Cranio-caudal mammogram of the right breast. 36-year-old patient.
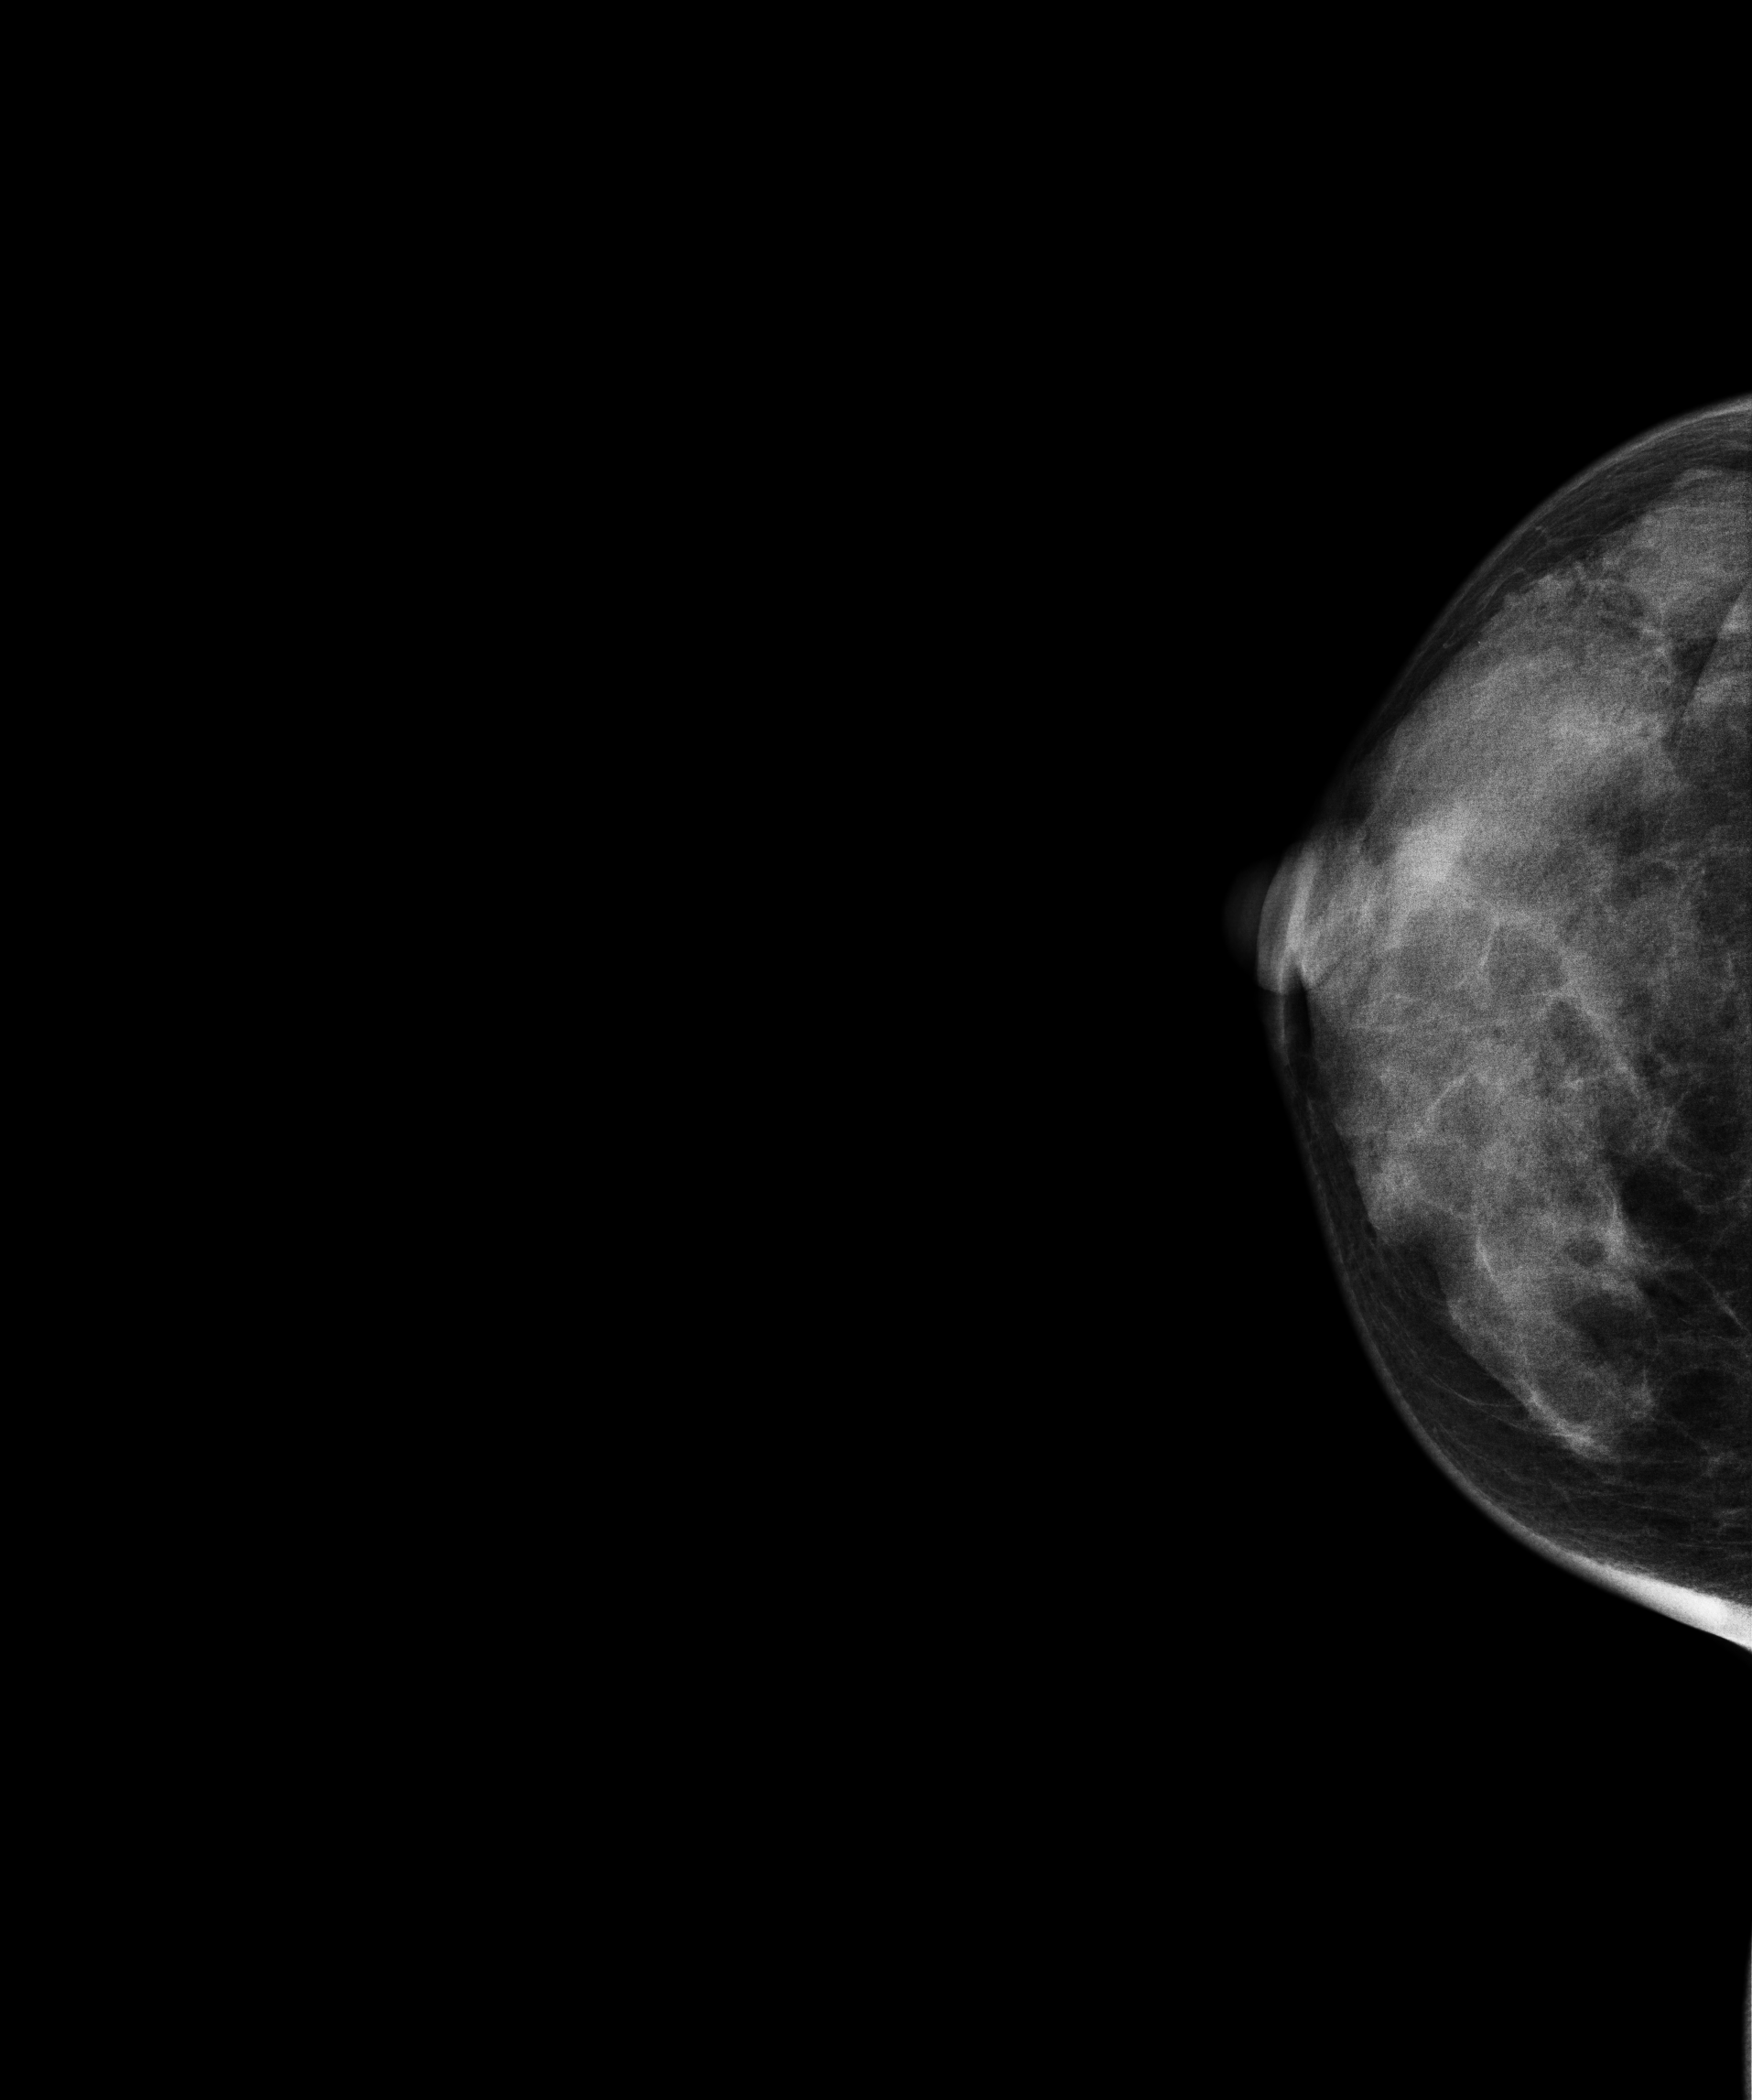
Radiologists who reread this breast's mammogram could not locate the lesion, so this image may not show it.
This breast has a mass, biopsy-confirmed benign.